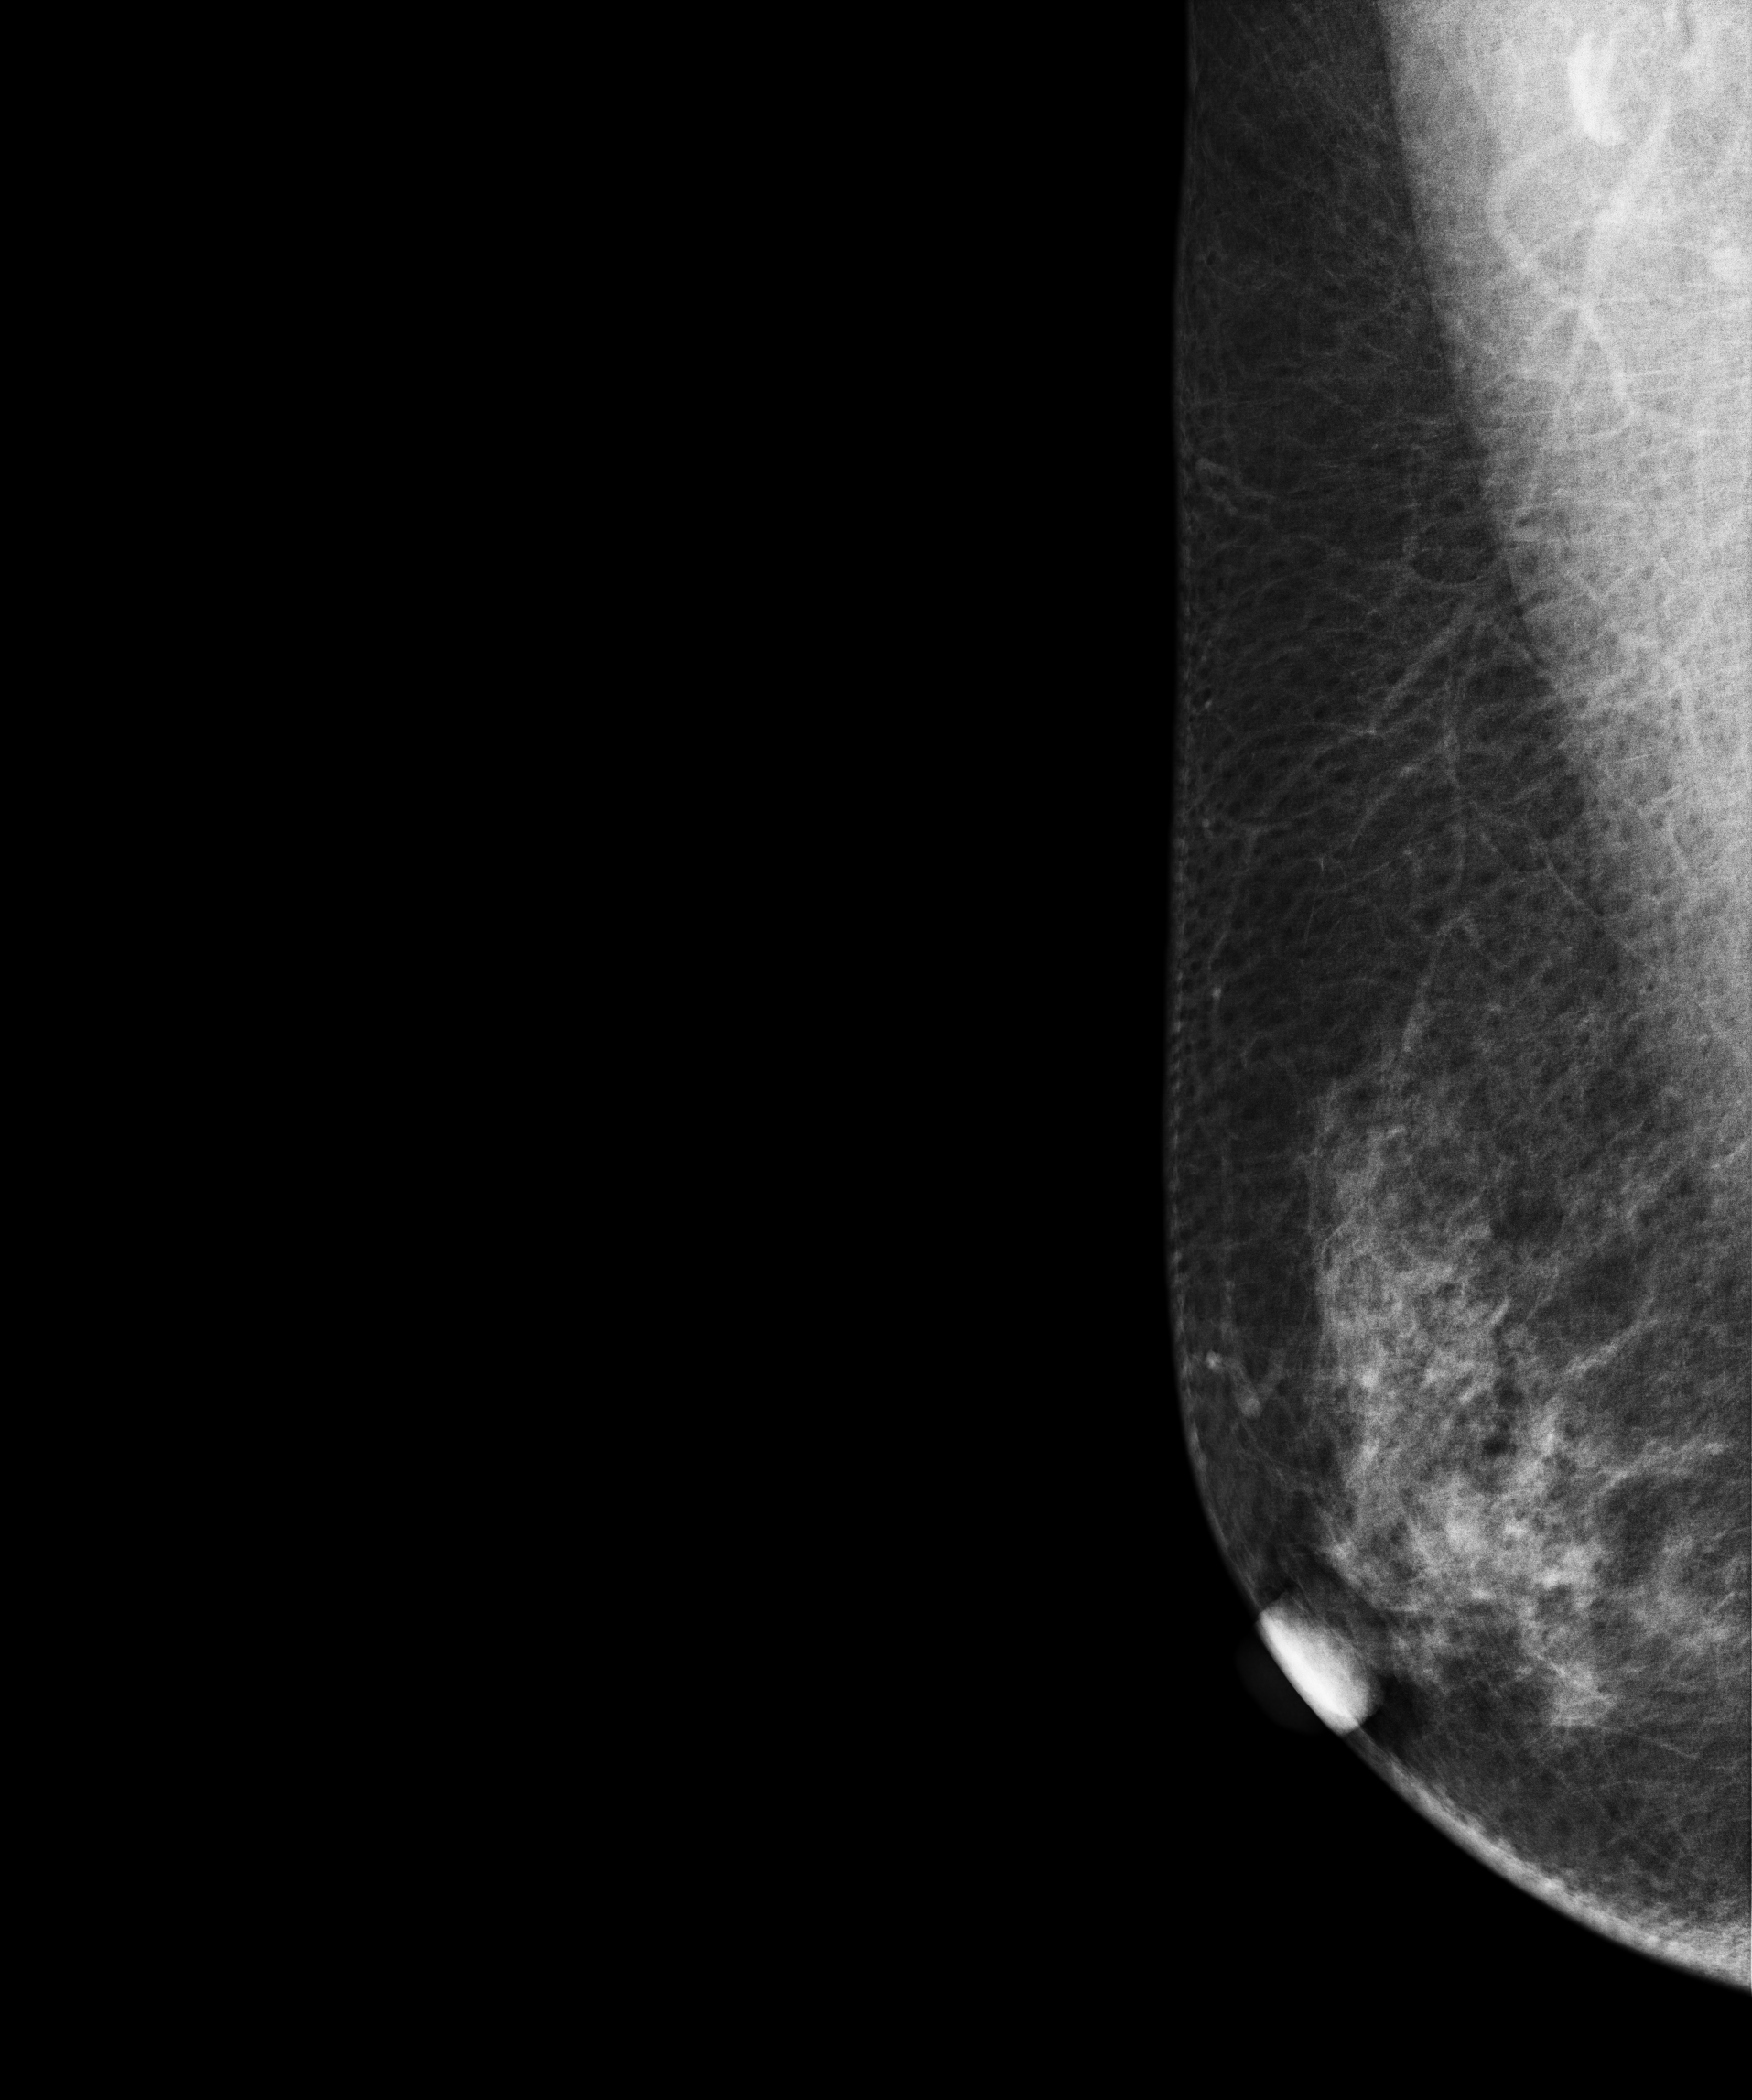
Right-breast mammogram, medio-lateral oblique. 52 y/o patient.
Contralateral breast — no documented abnormality on this side.